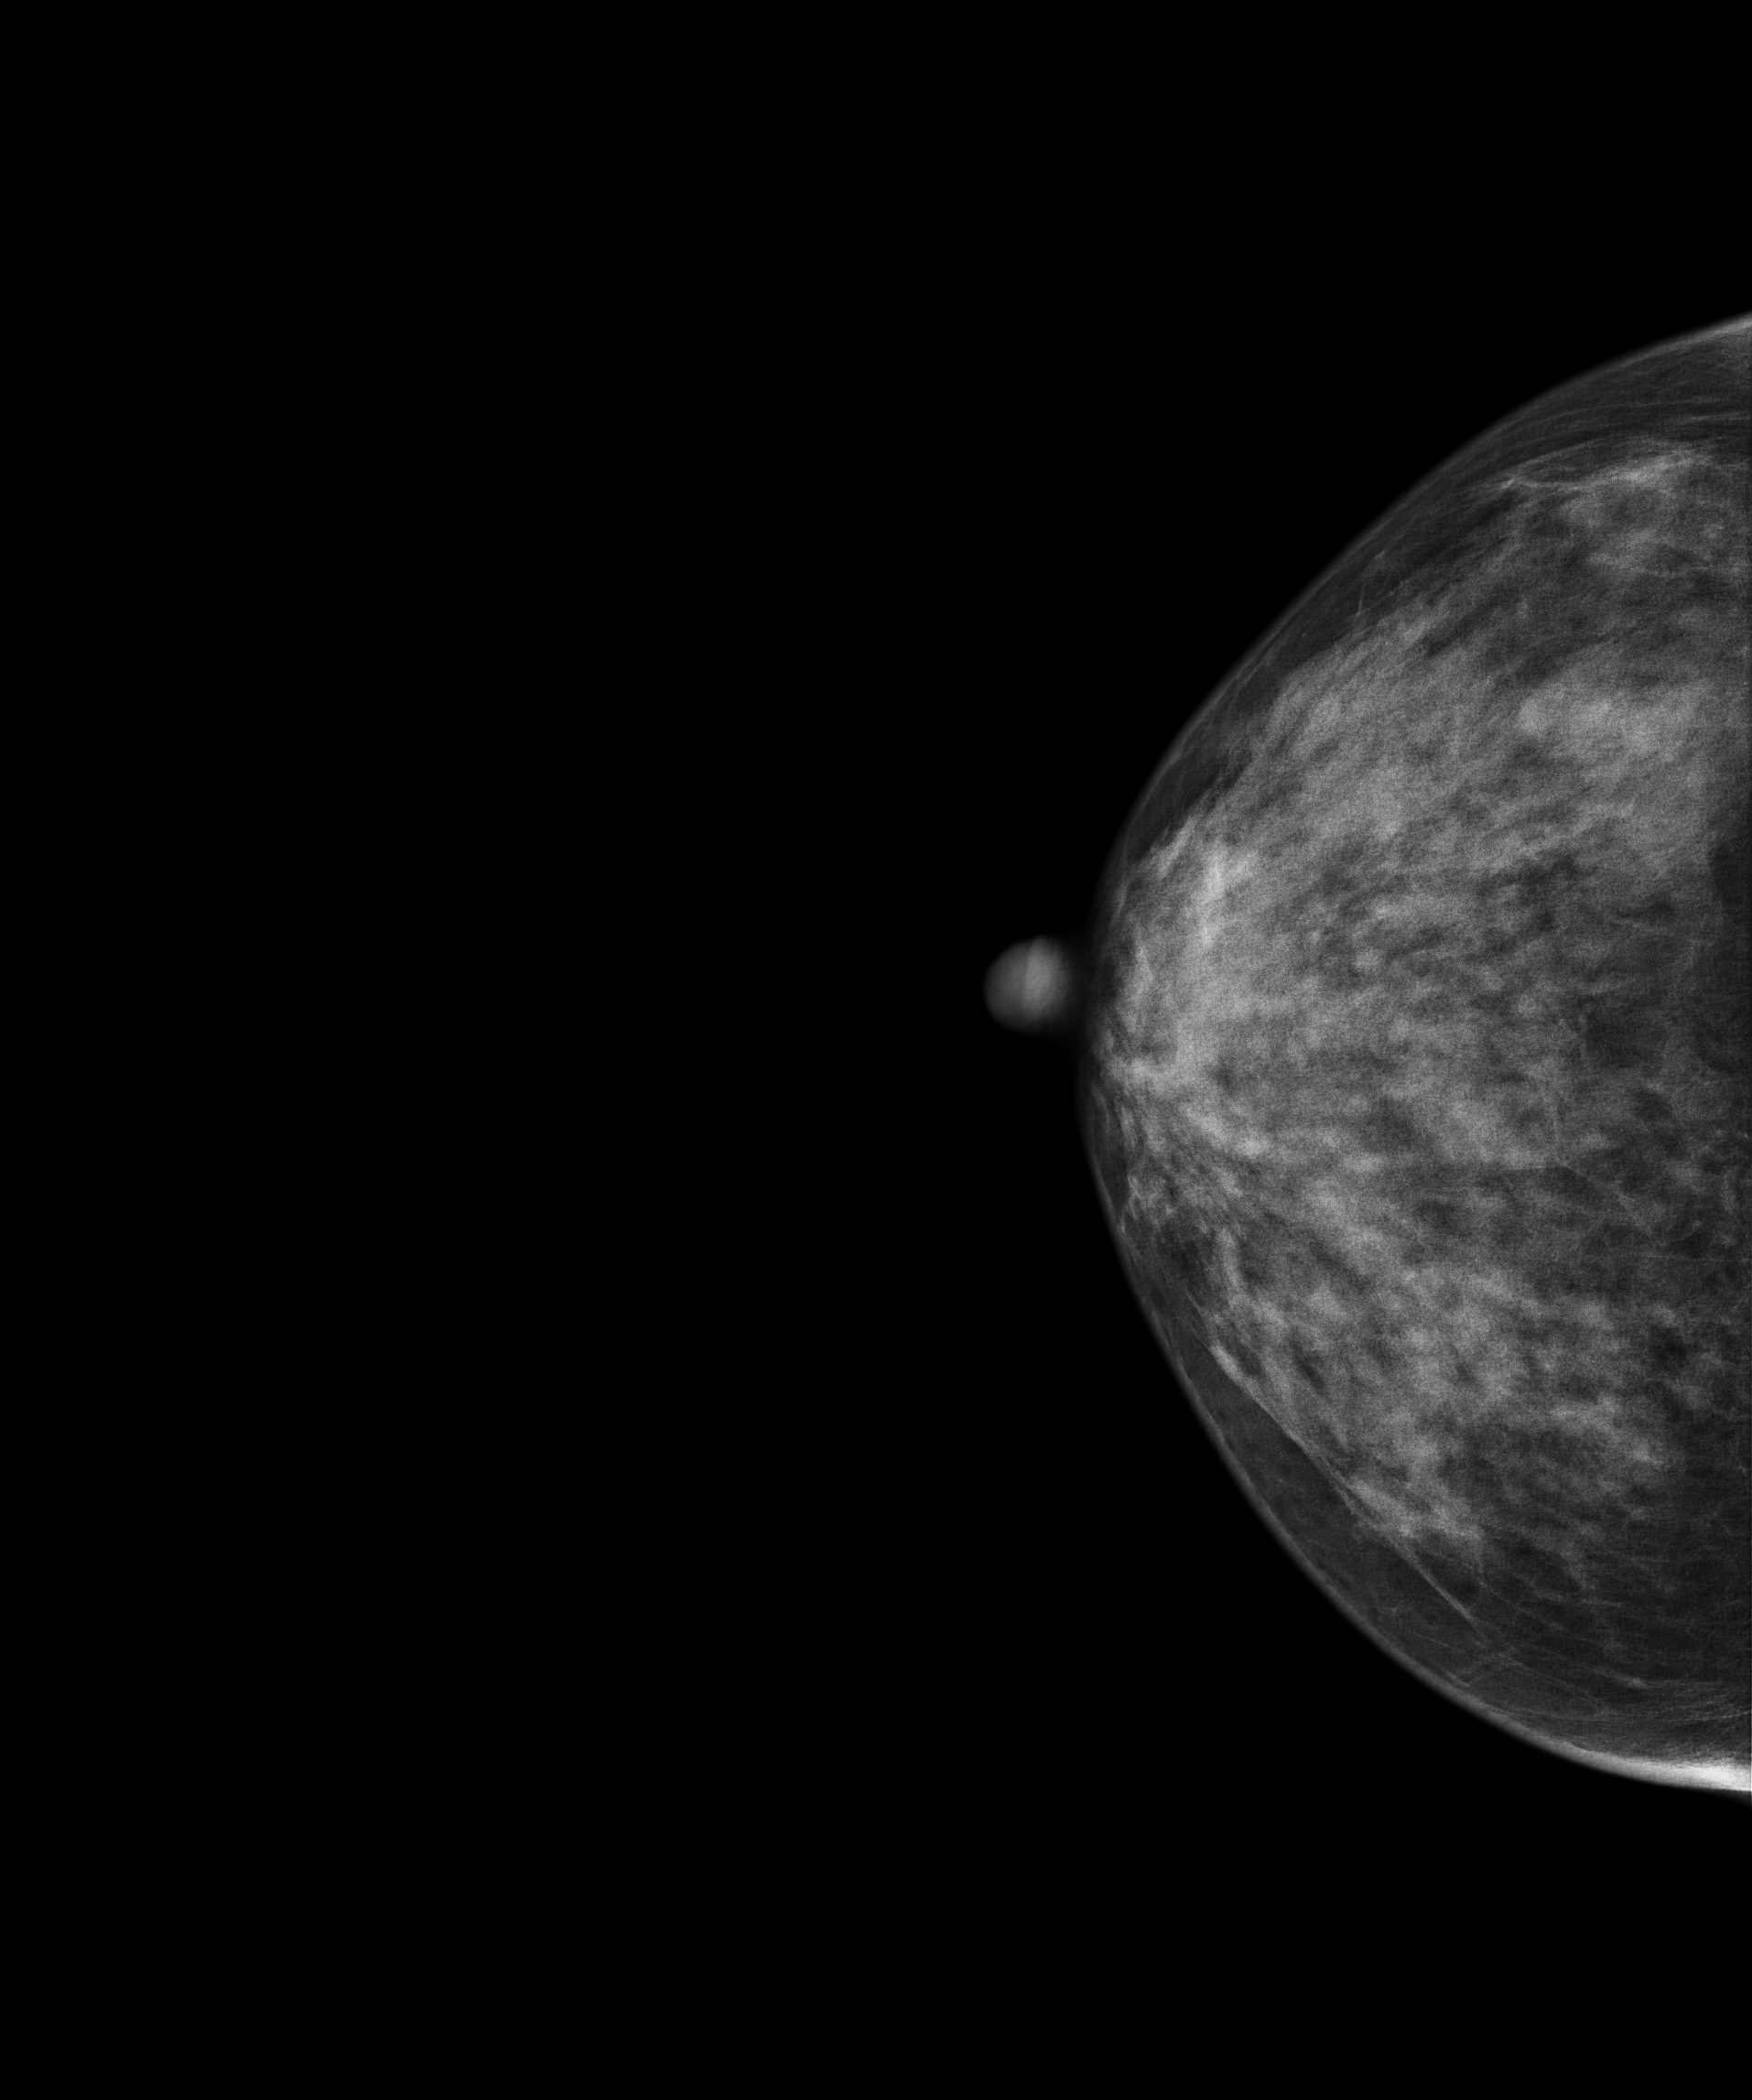
Digital mammography. Right breast, cranio-caudal projection. 47 y/o patient.
Contralateral breast — no documented abnormality on this side.